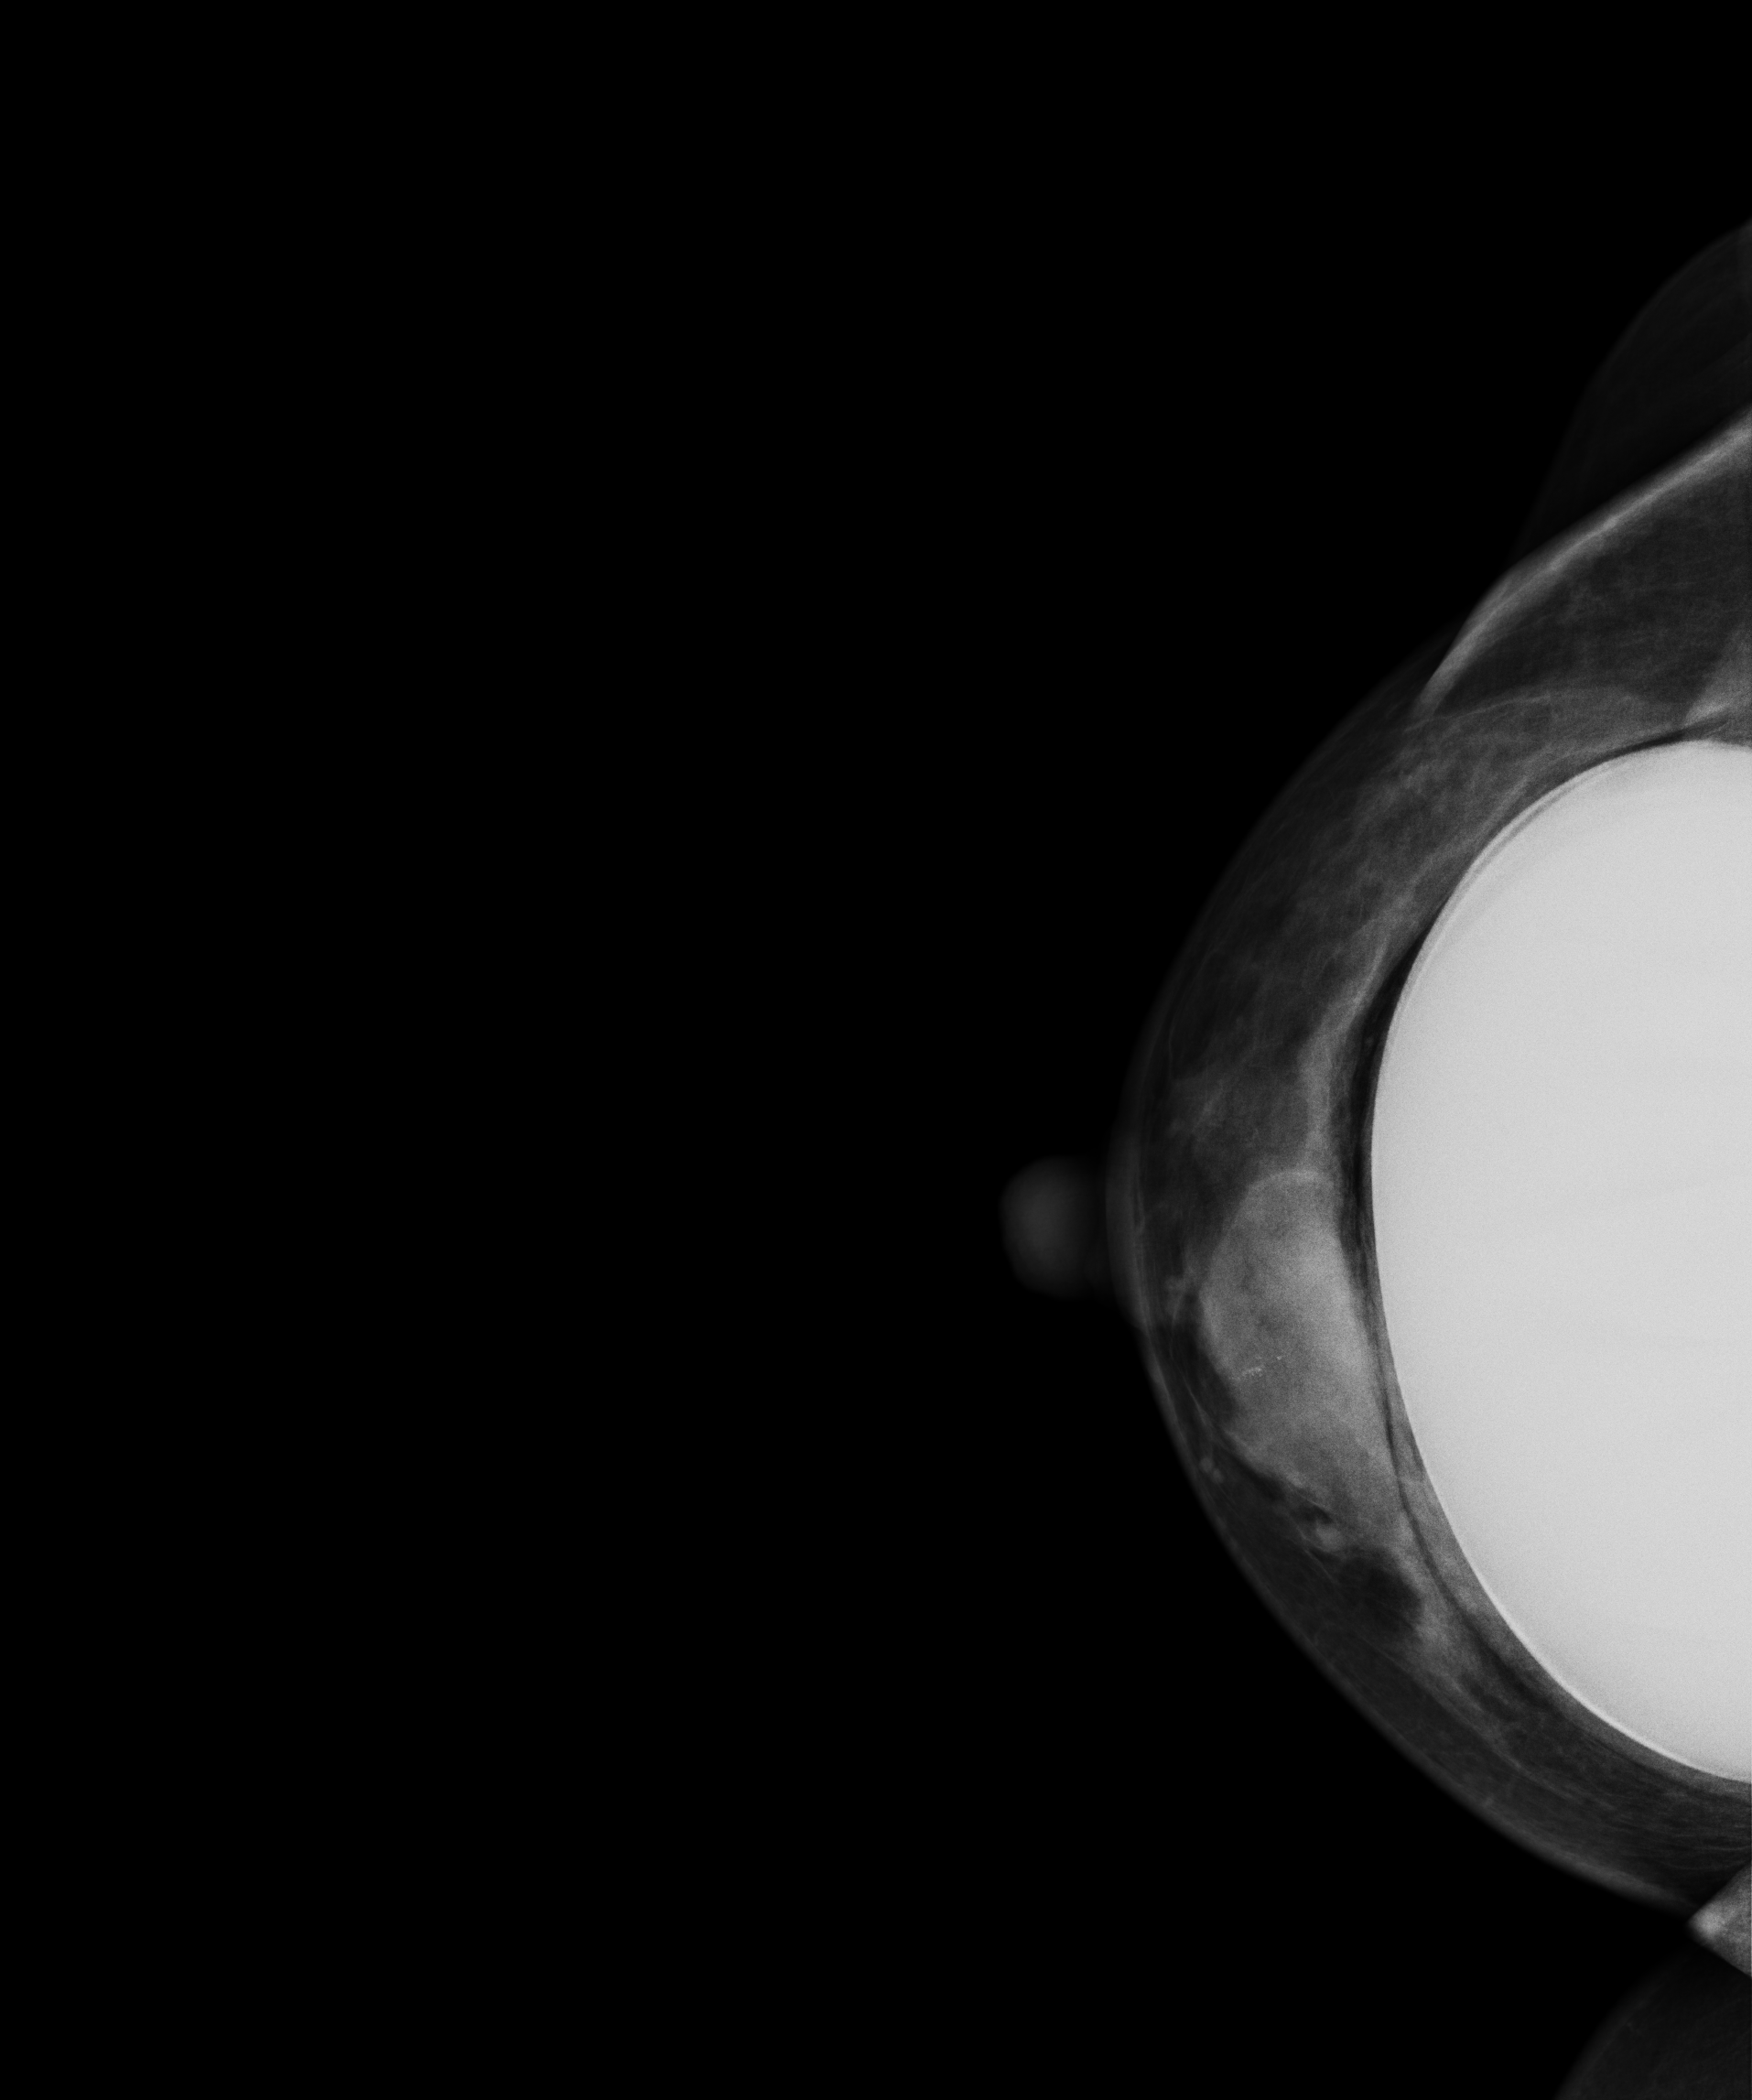
Digital mammography. Right breast, CC projection. Patient age 50.
This breast has a mass and calcifications, biopsy-confirmed malignant. Molecular subtype: luminal A.